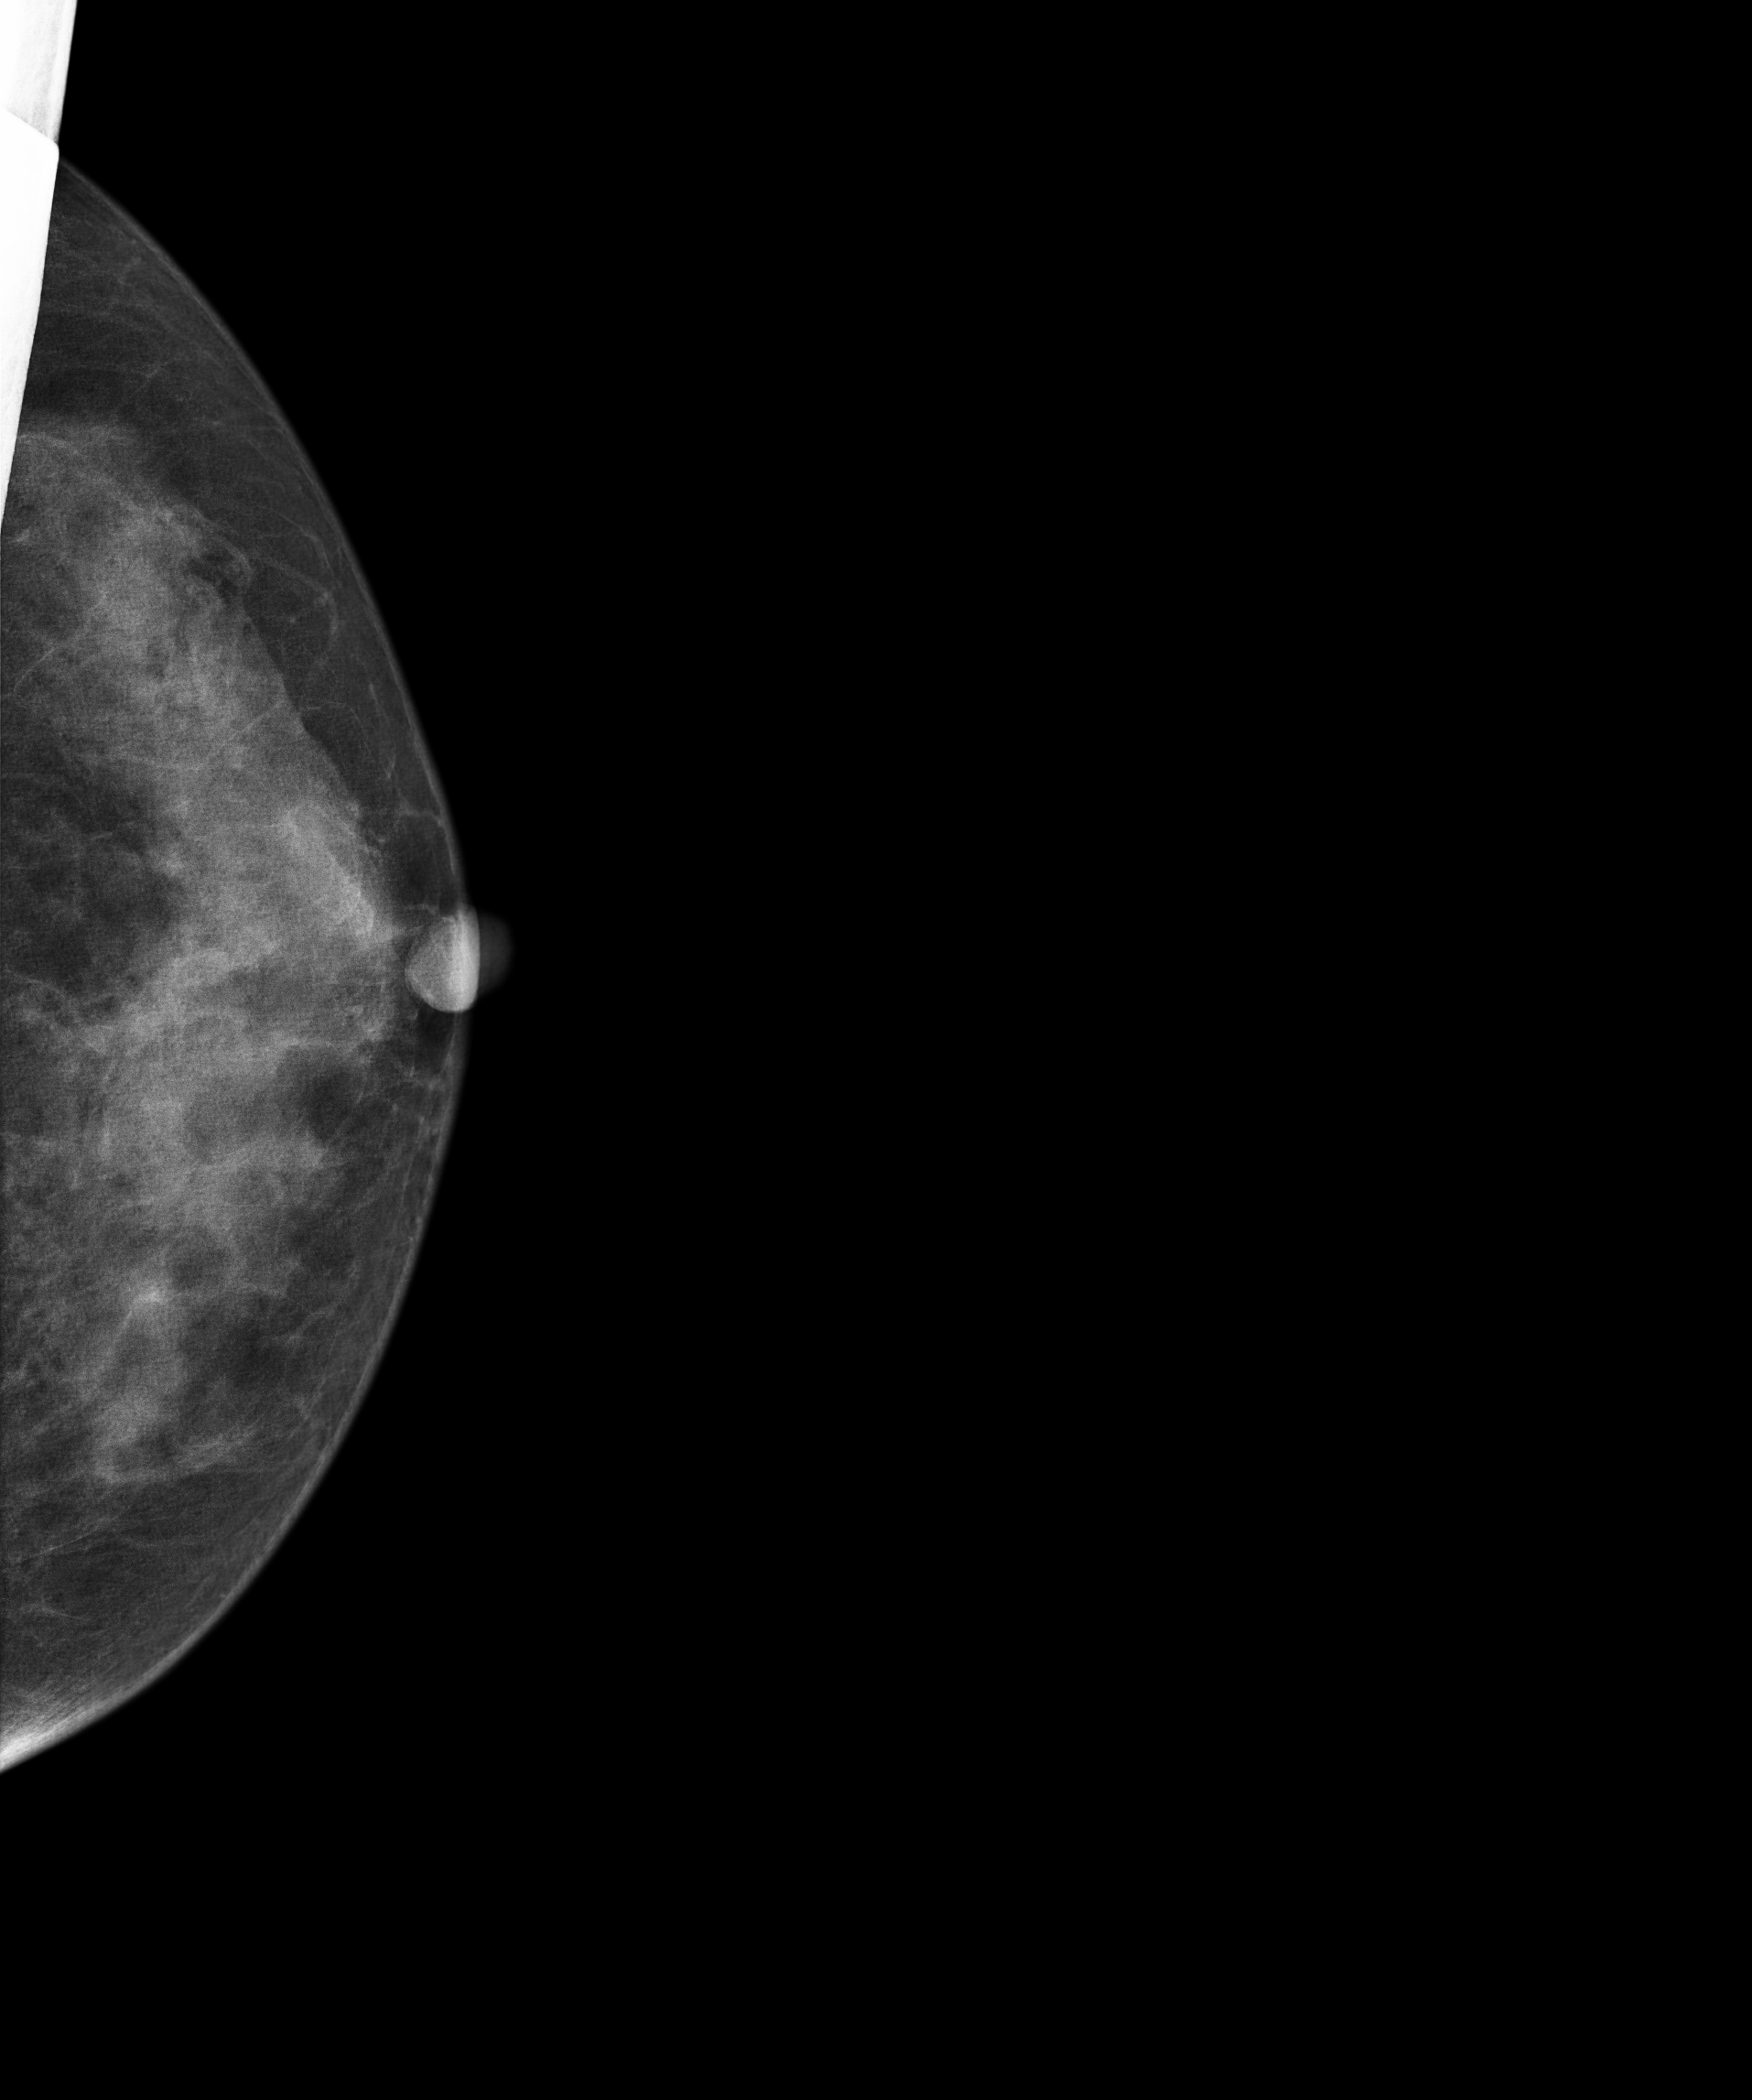
Mammogram, left breast, CC view. Patient age 52.
Contralateral breast — no documented abnormality on this side.